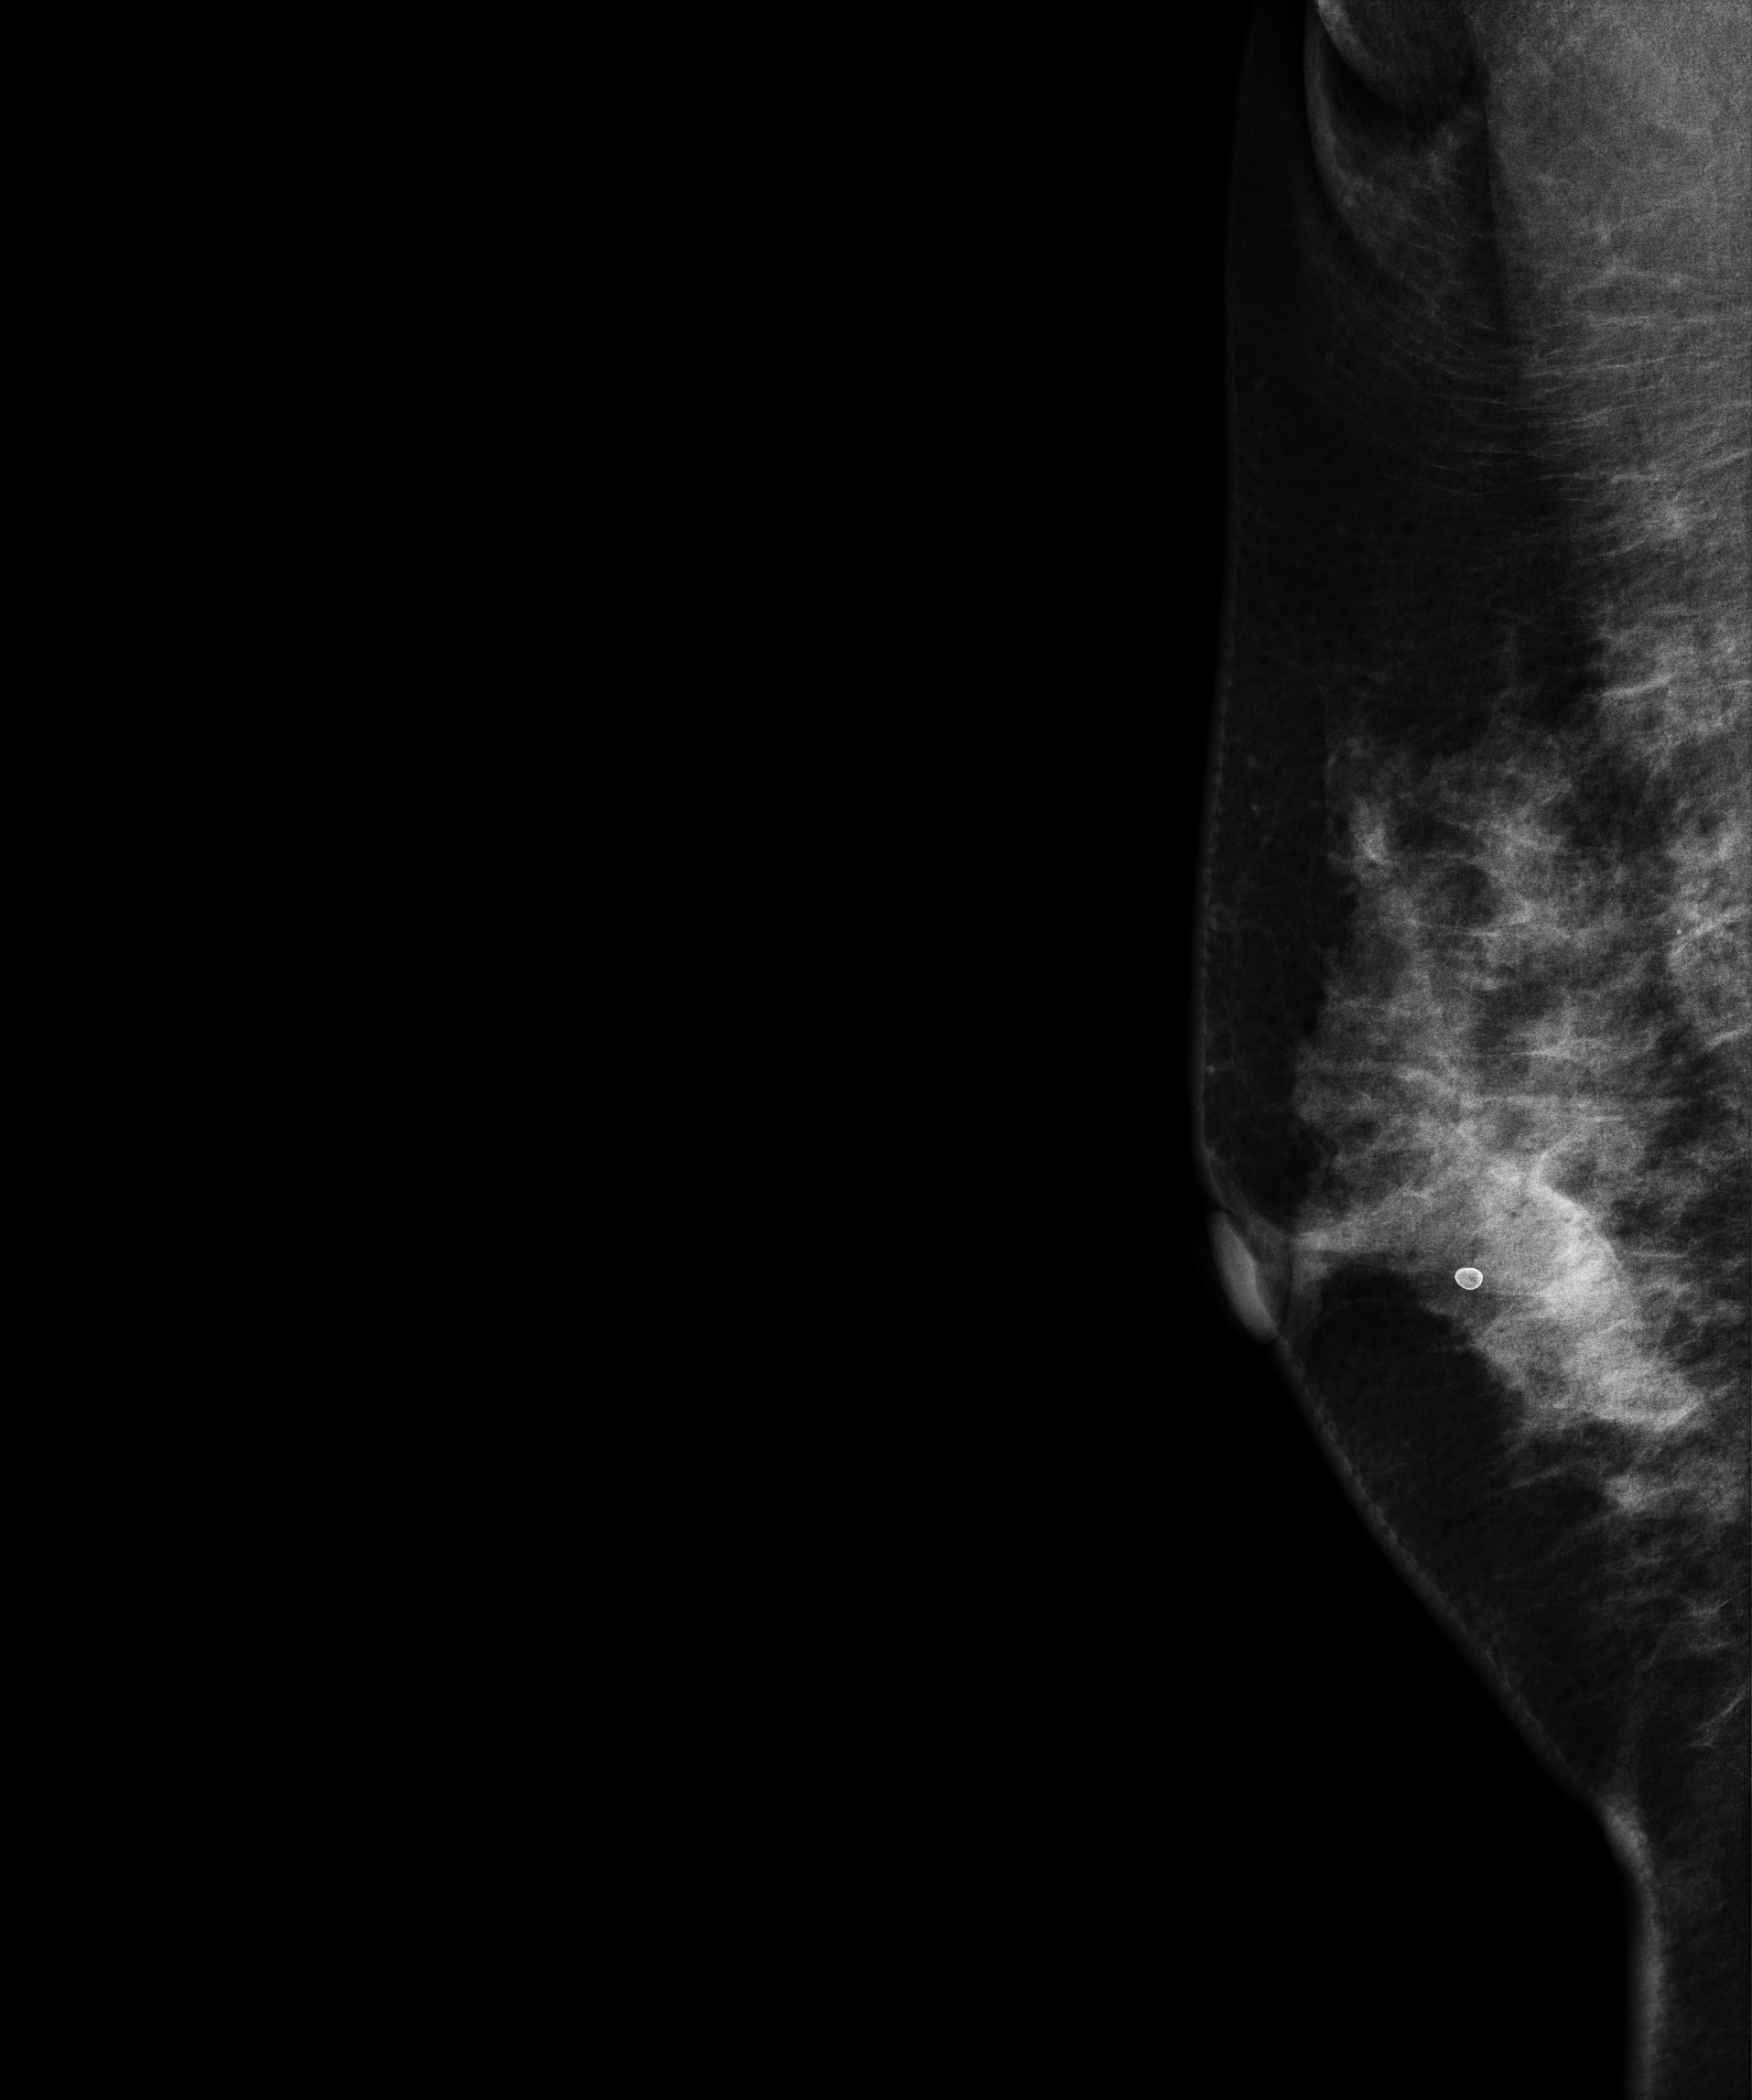
MLO mammogram of the right breast. 46-year-old patient.
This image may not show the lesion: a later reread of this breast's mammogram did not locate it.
This breast has a mass, biopsy-proven benign.